Cranio-caudal mammogram of the right breast. 54 y/o patient.
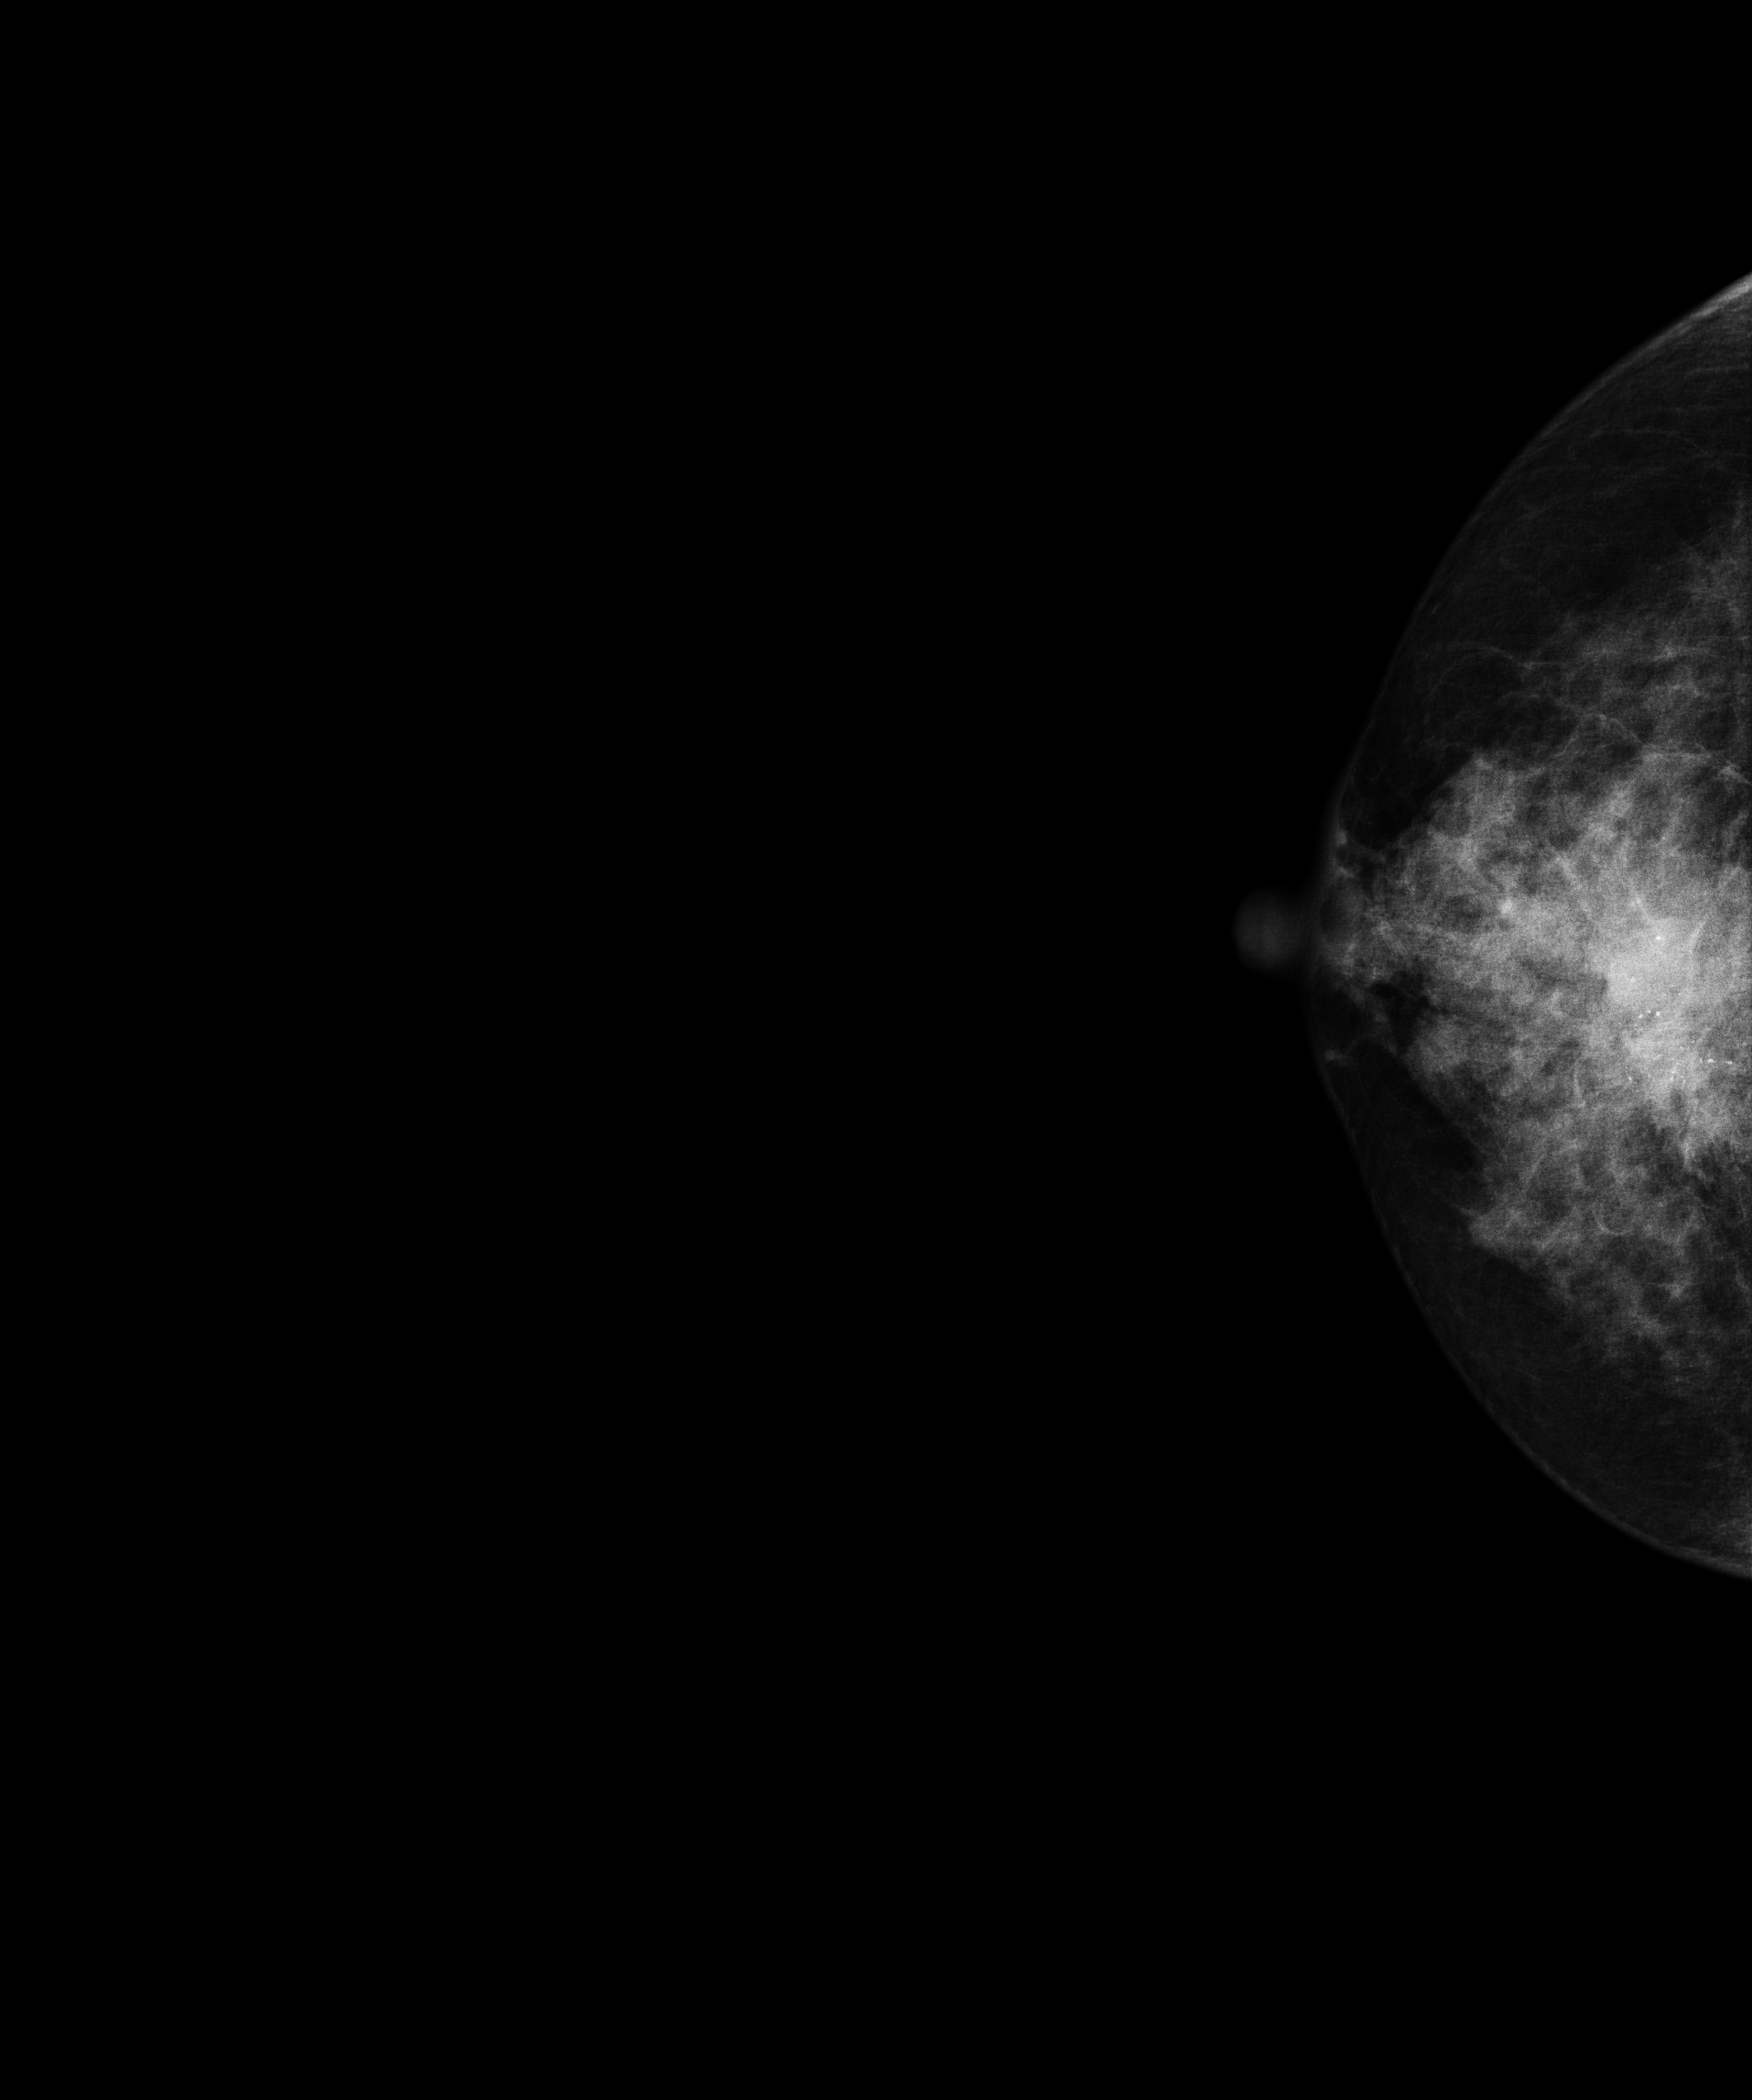
This breast has a mass and calcifications, biopsy-proven malignant. Molecular subtype: luminal B.